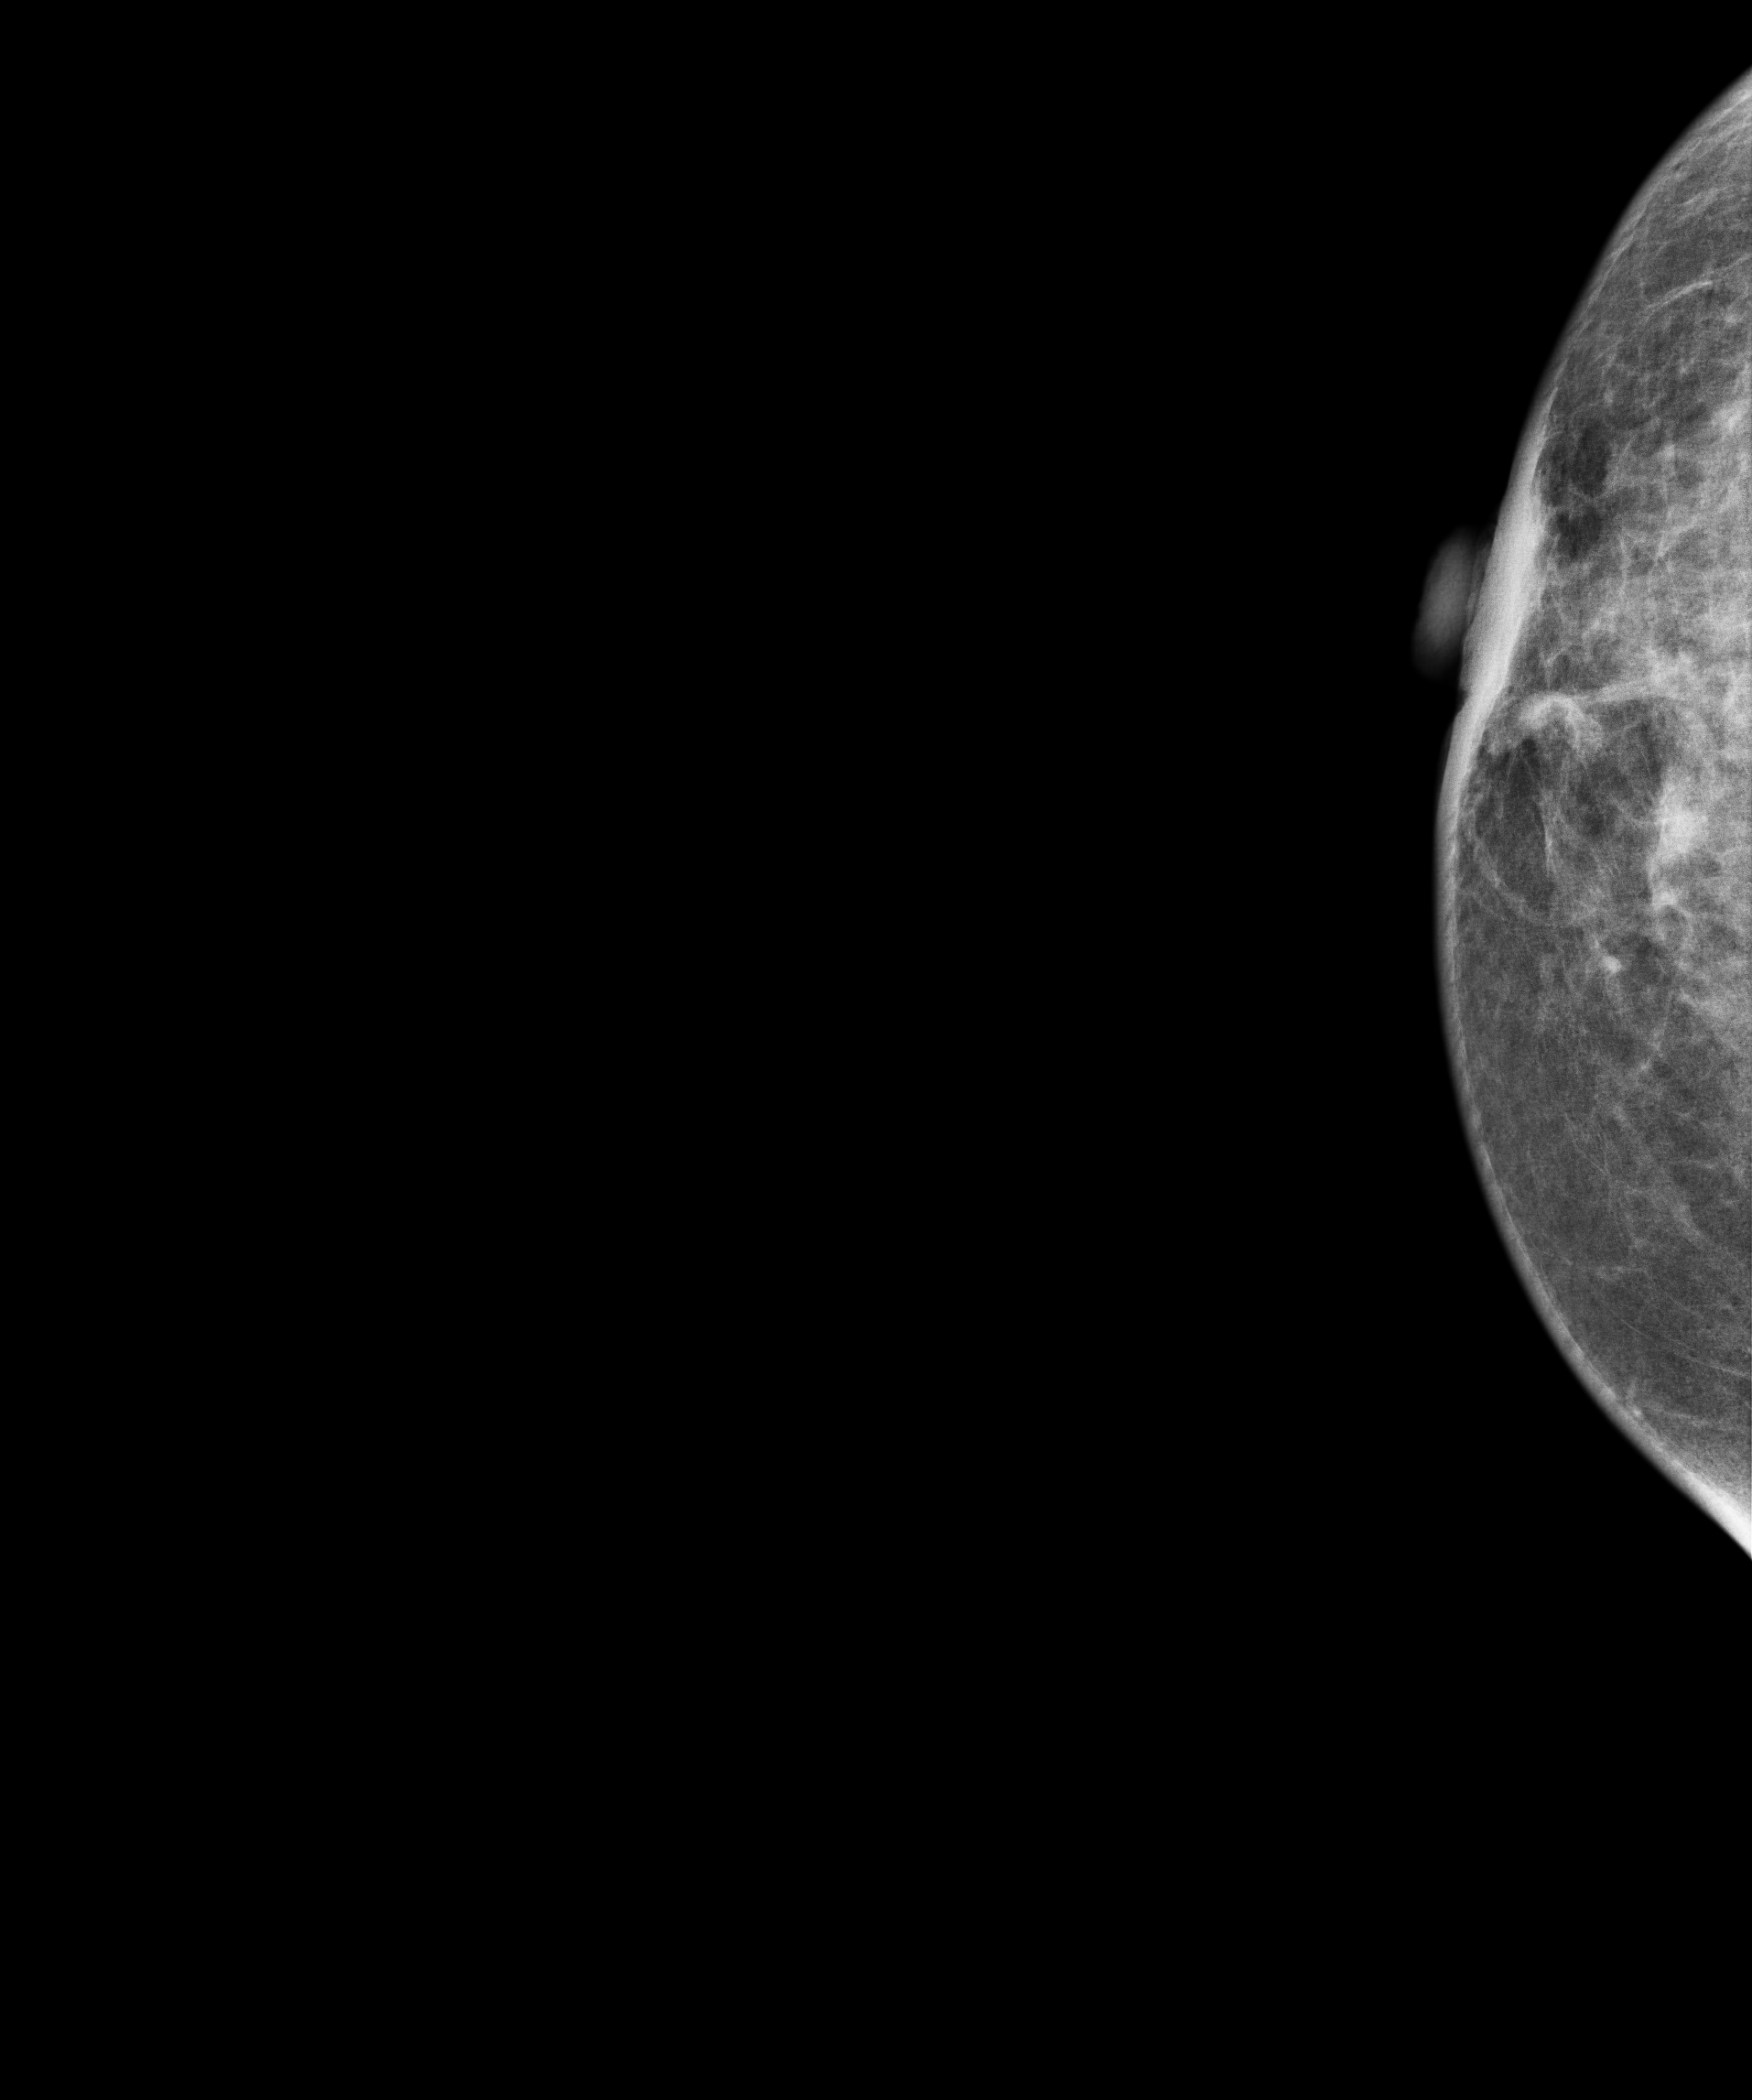
CC mammogram of the right breast. 59-year-old patient.
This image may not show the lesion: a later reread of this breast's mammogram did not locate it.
This breast has a mass, histologically confirmed malignant.